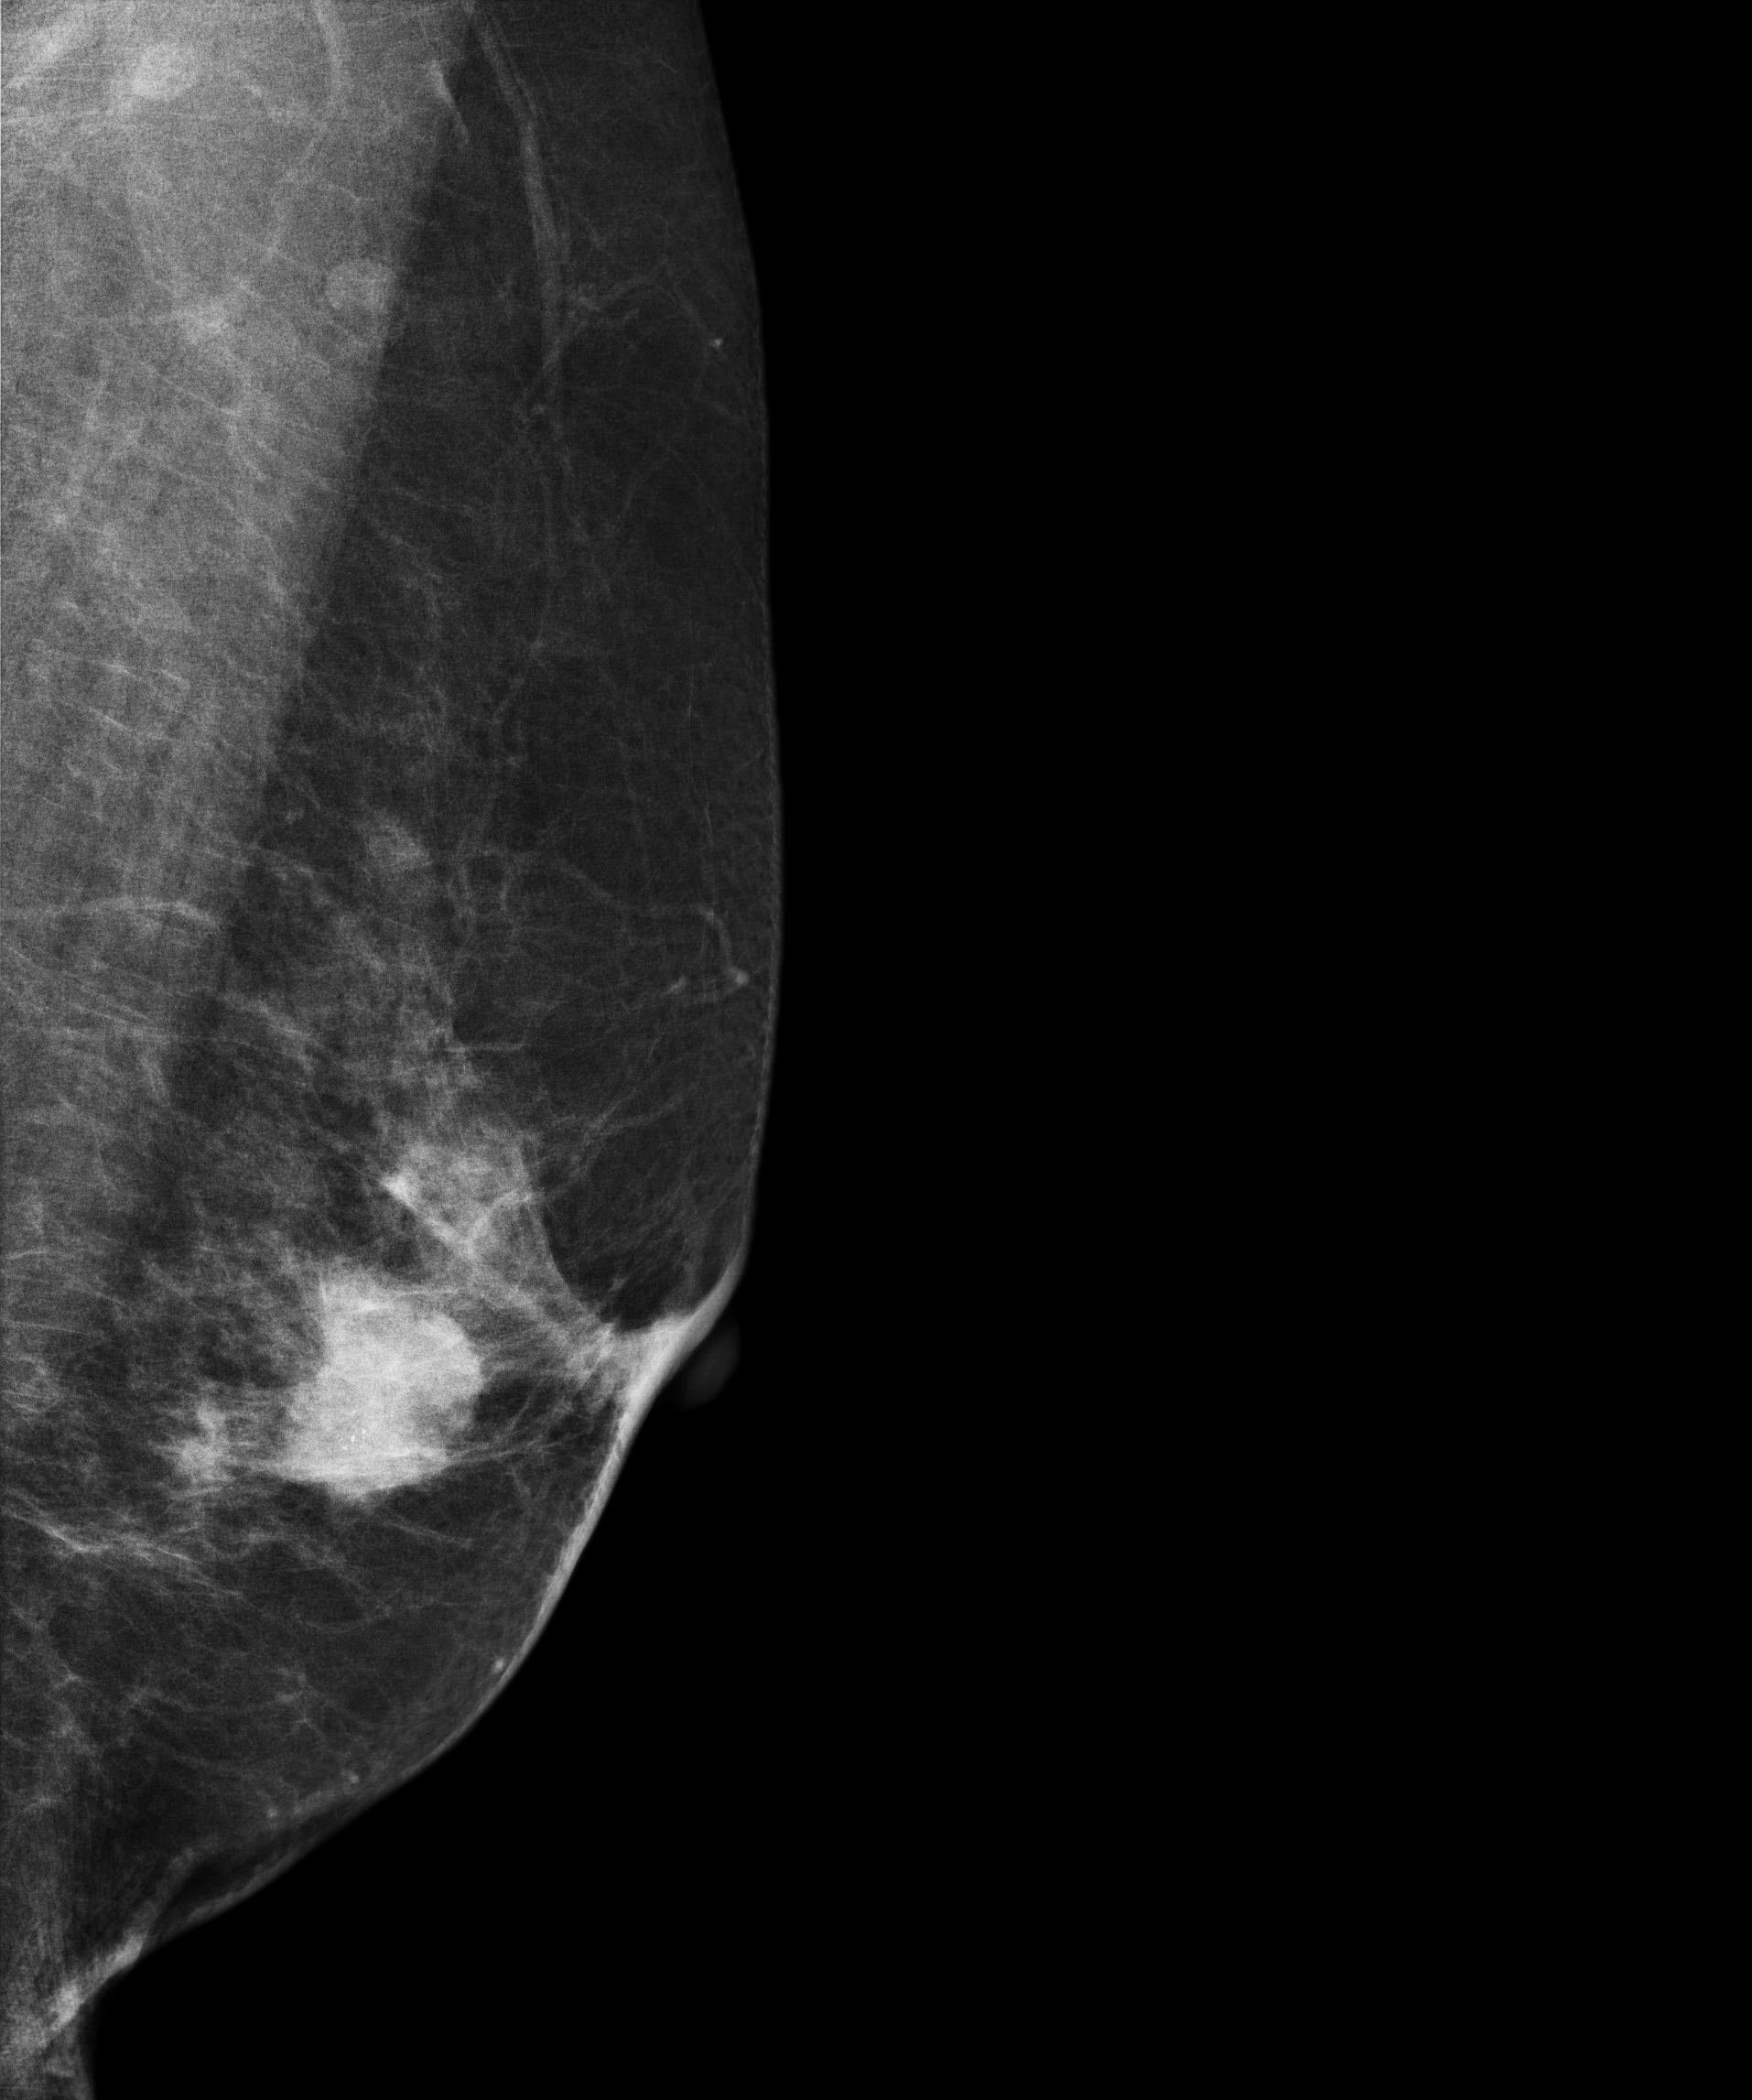
Left-breast mammogram, medio-lateral oblique. 58 y/o patient.
This breast has a mass and calcifications, biopsy-proven malignant. Molecular subtype: luminal B.